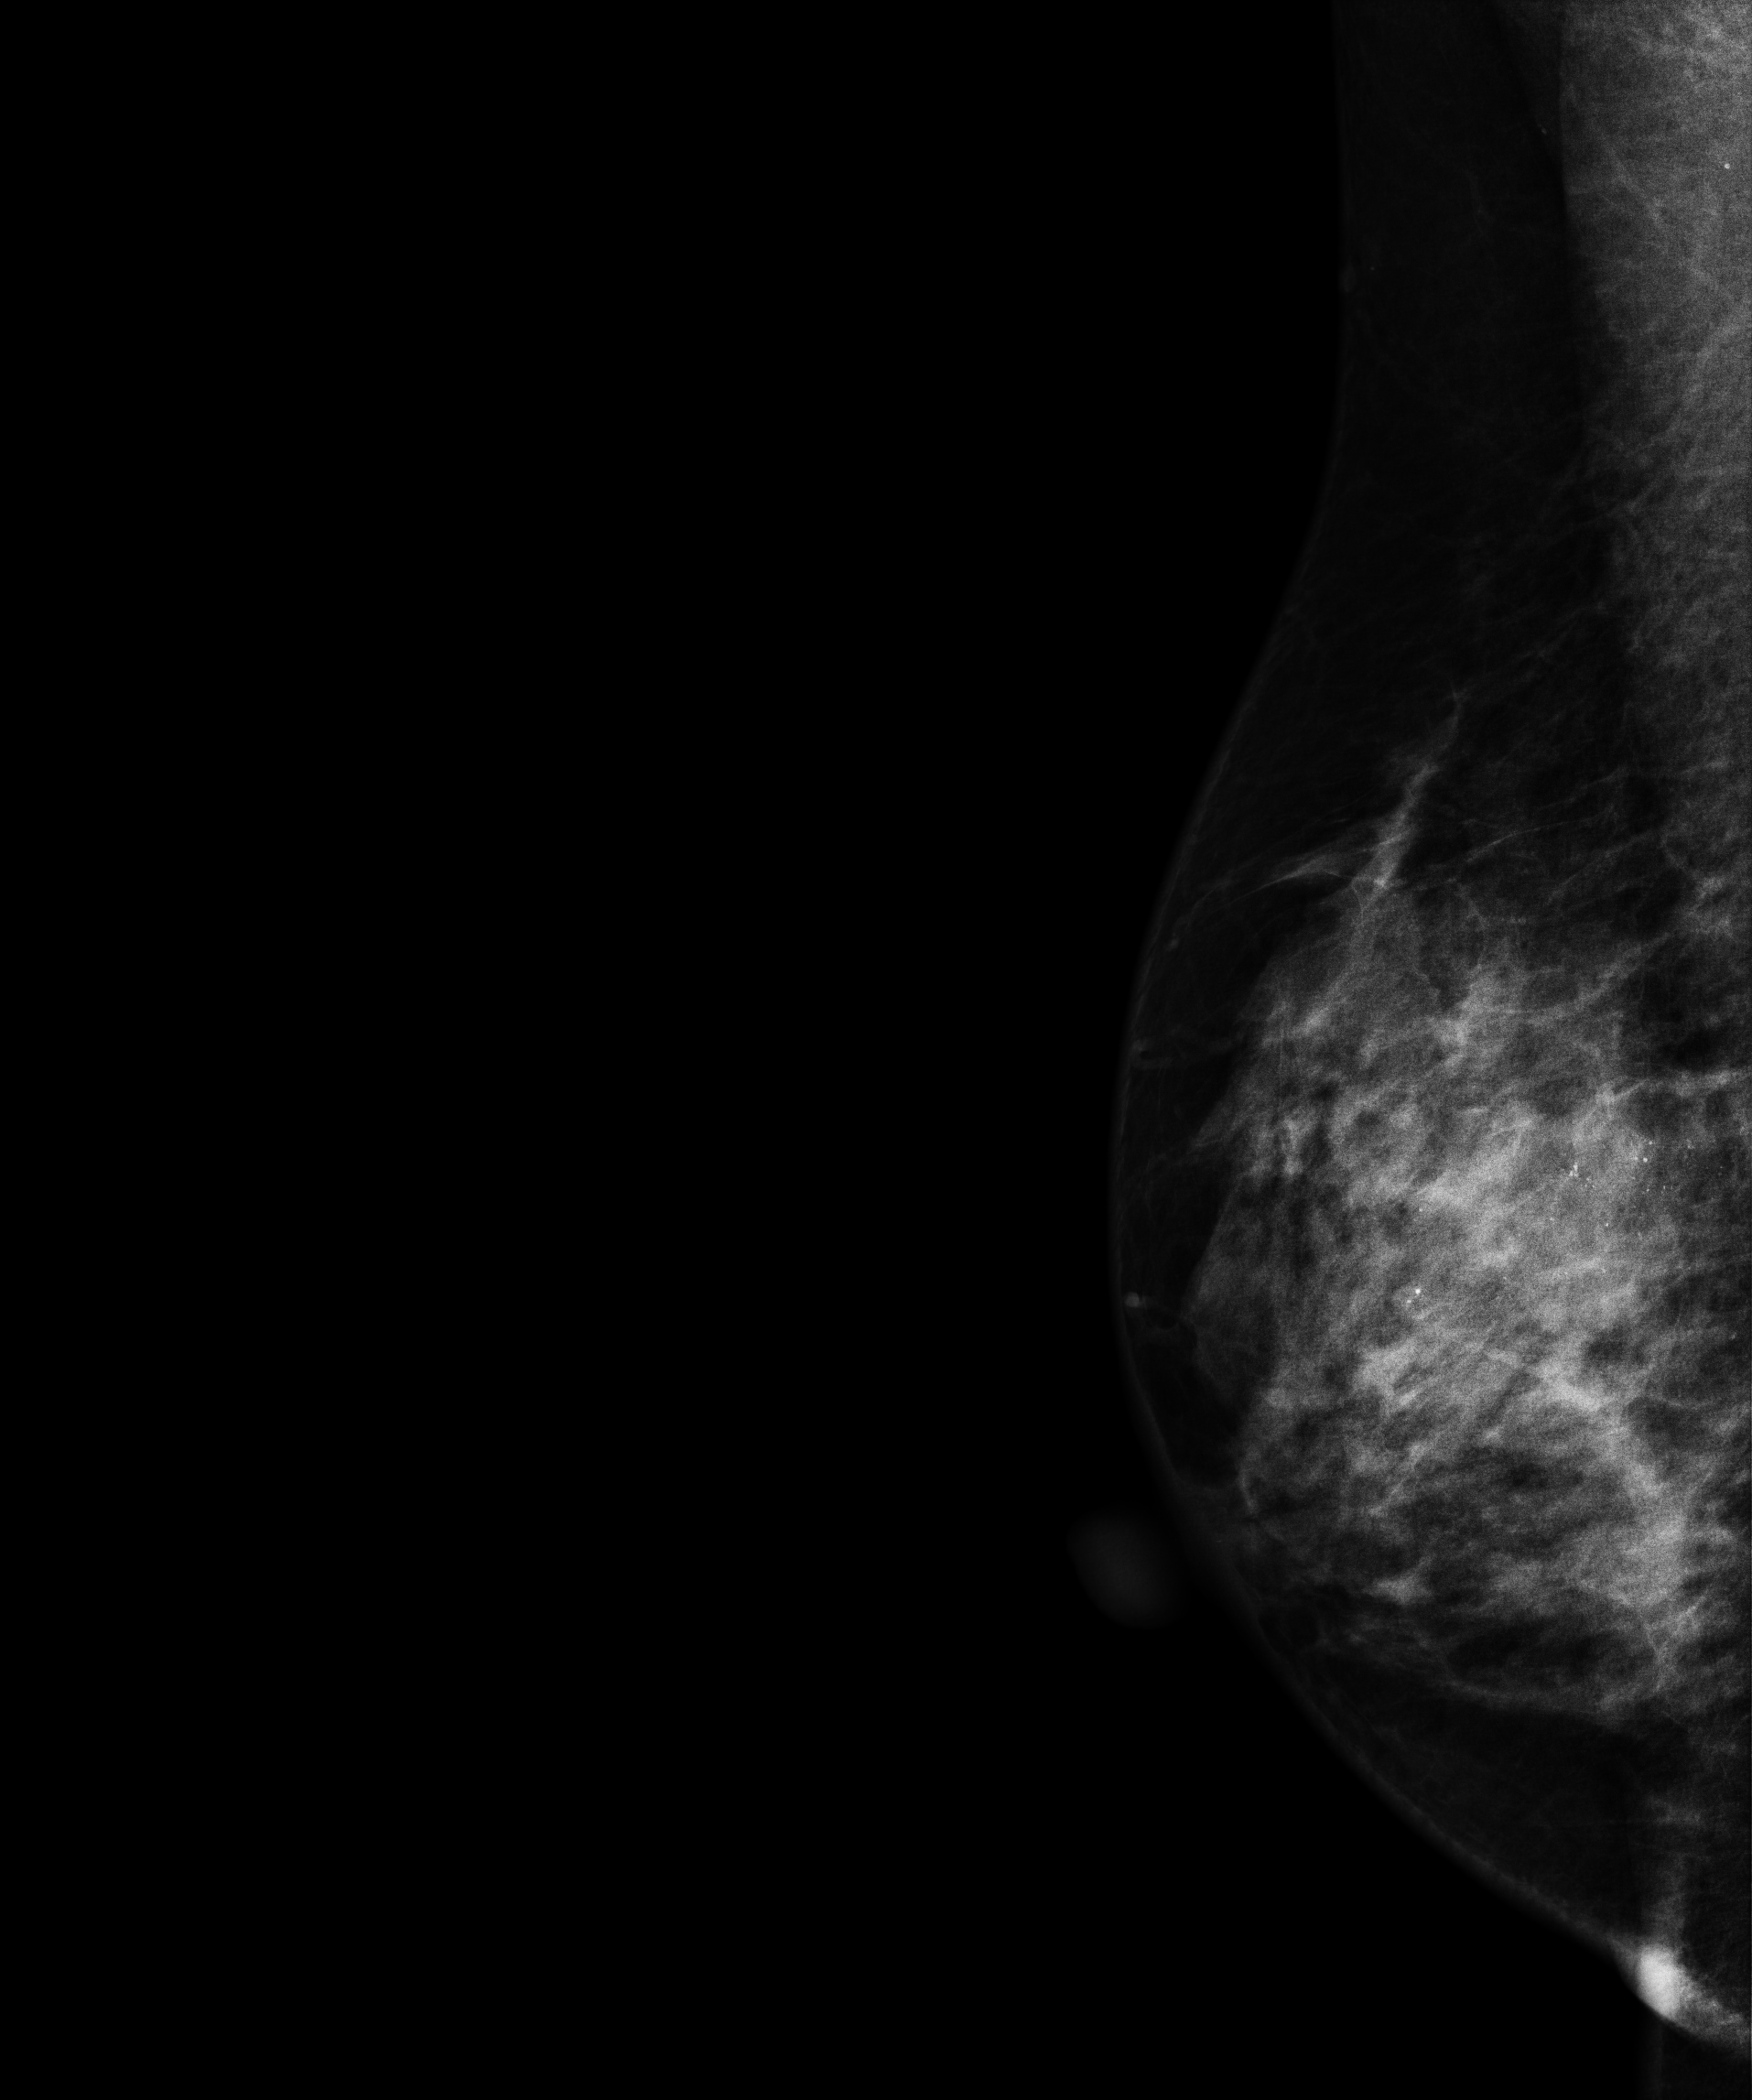
Mammogram, right breast, medio-lateral oblique view. 44-year-old patient.
This breast has calcifications, biopsy-confirmed malignant.